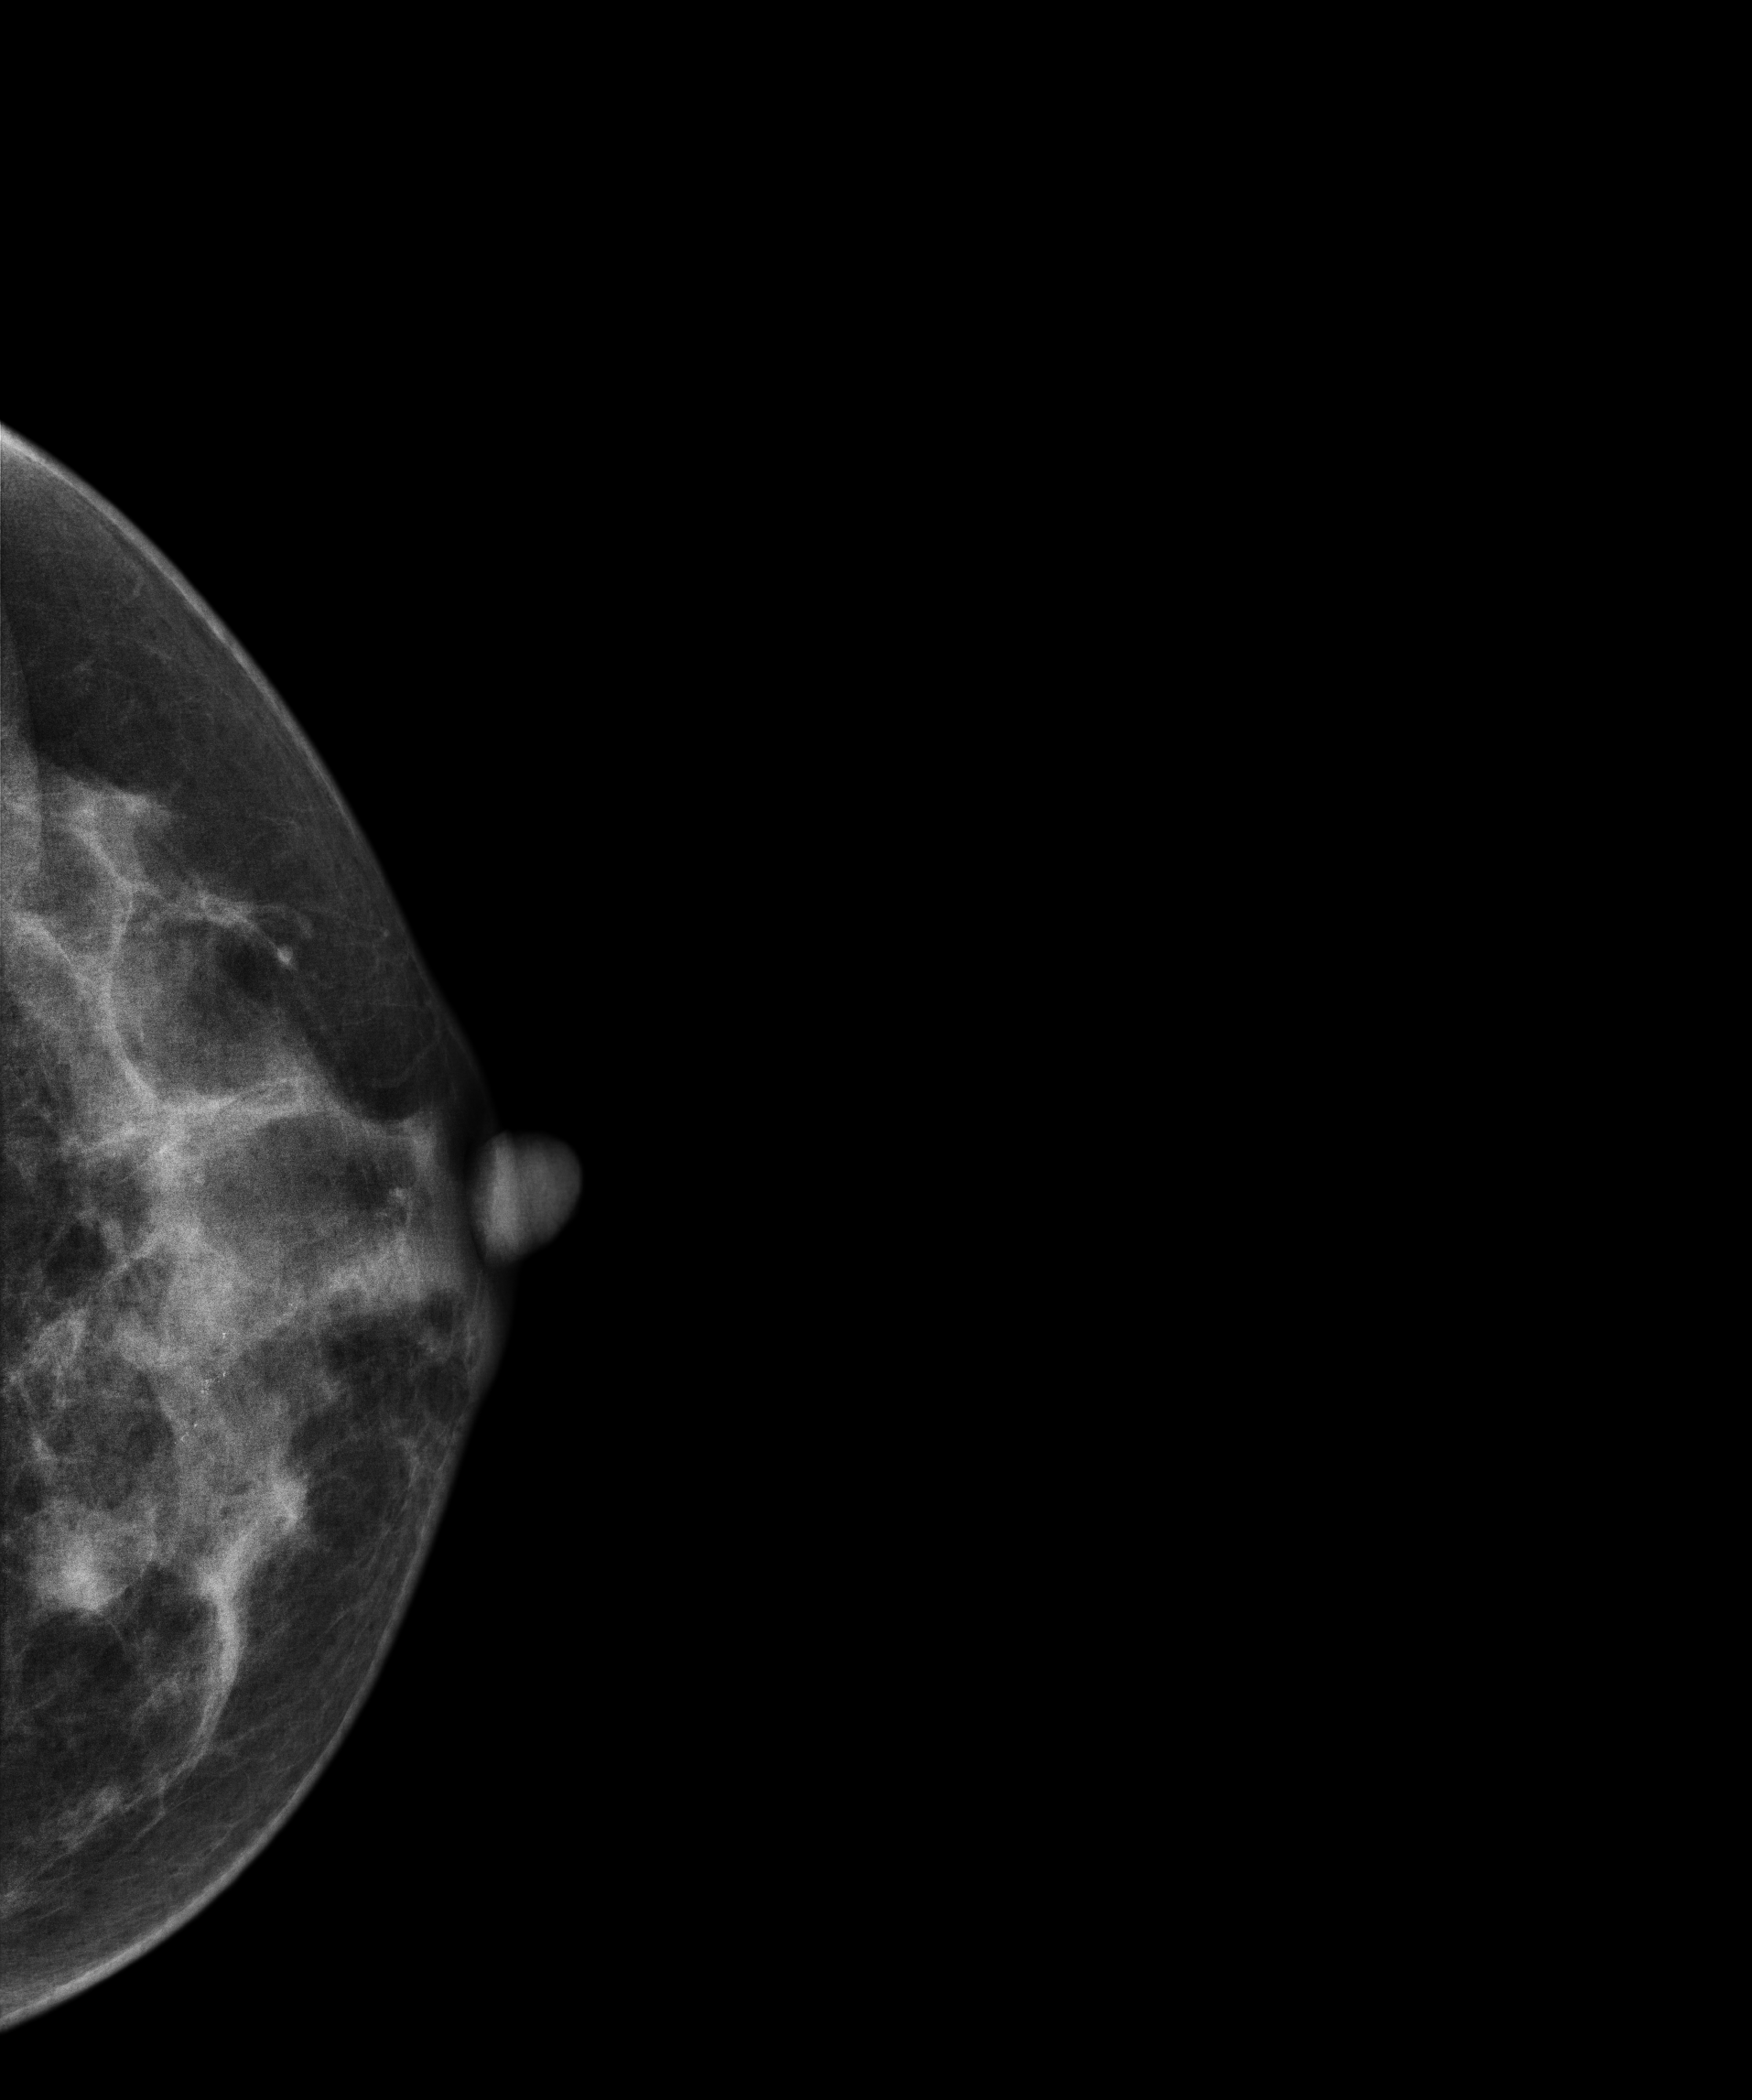
Left-breast mammogram, CC. 35 y/o patient.
This breast has a mass and calcifications, biopsy-confirmed malignant. Molecular subtype: HER2-enriched.